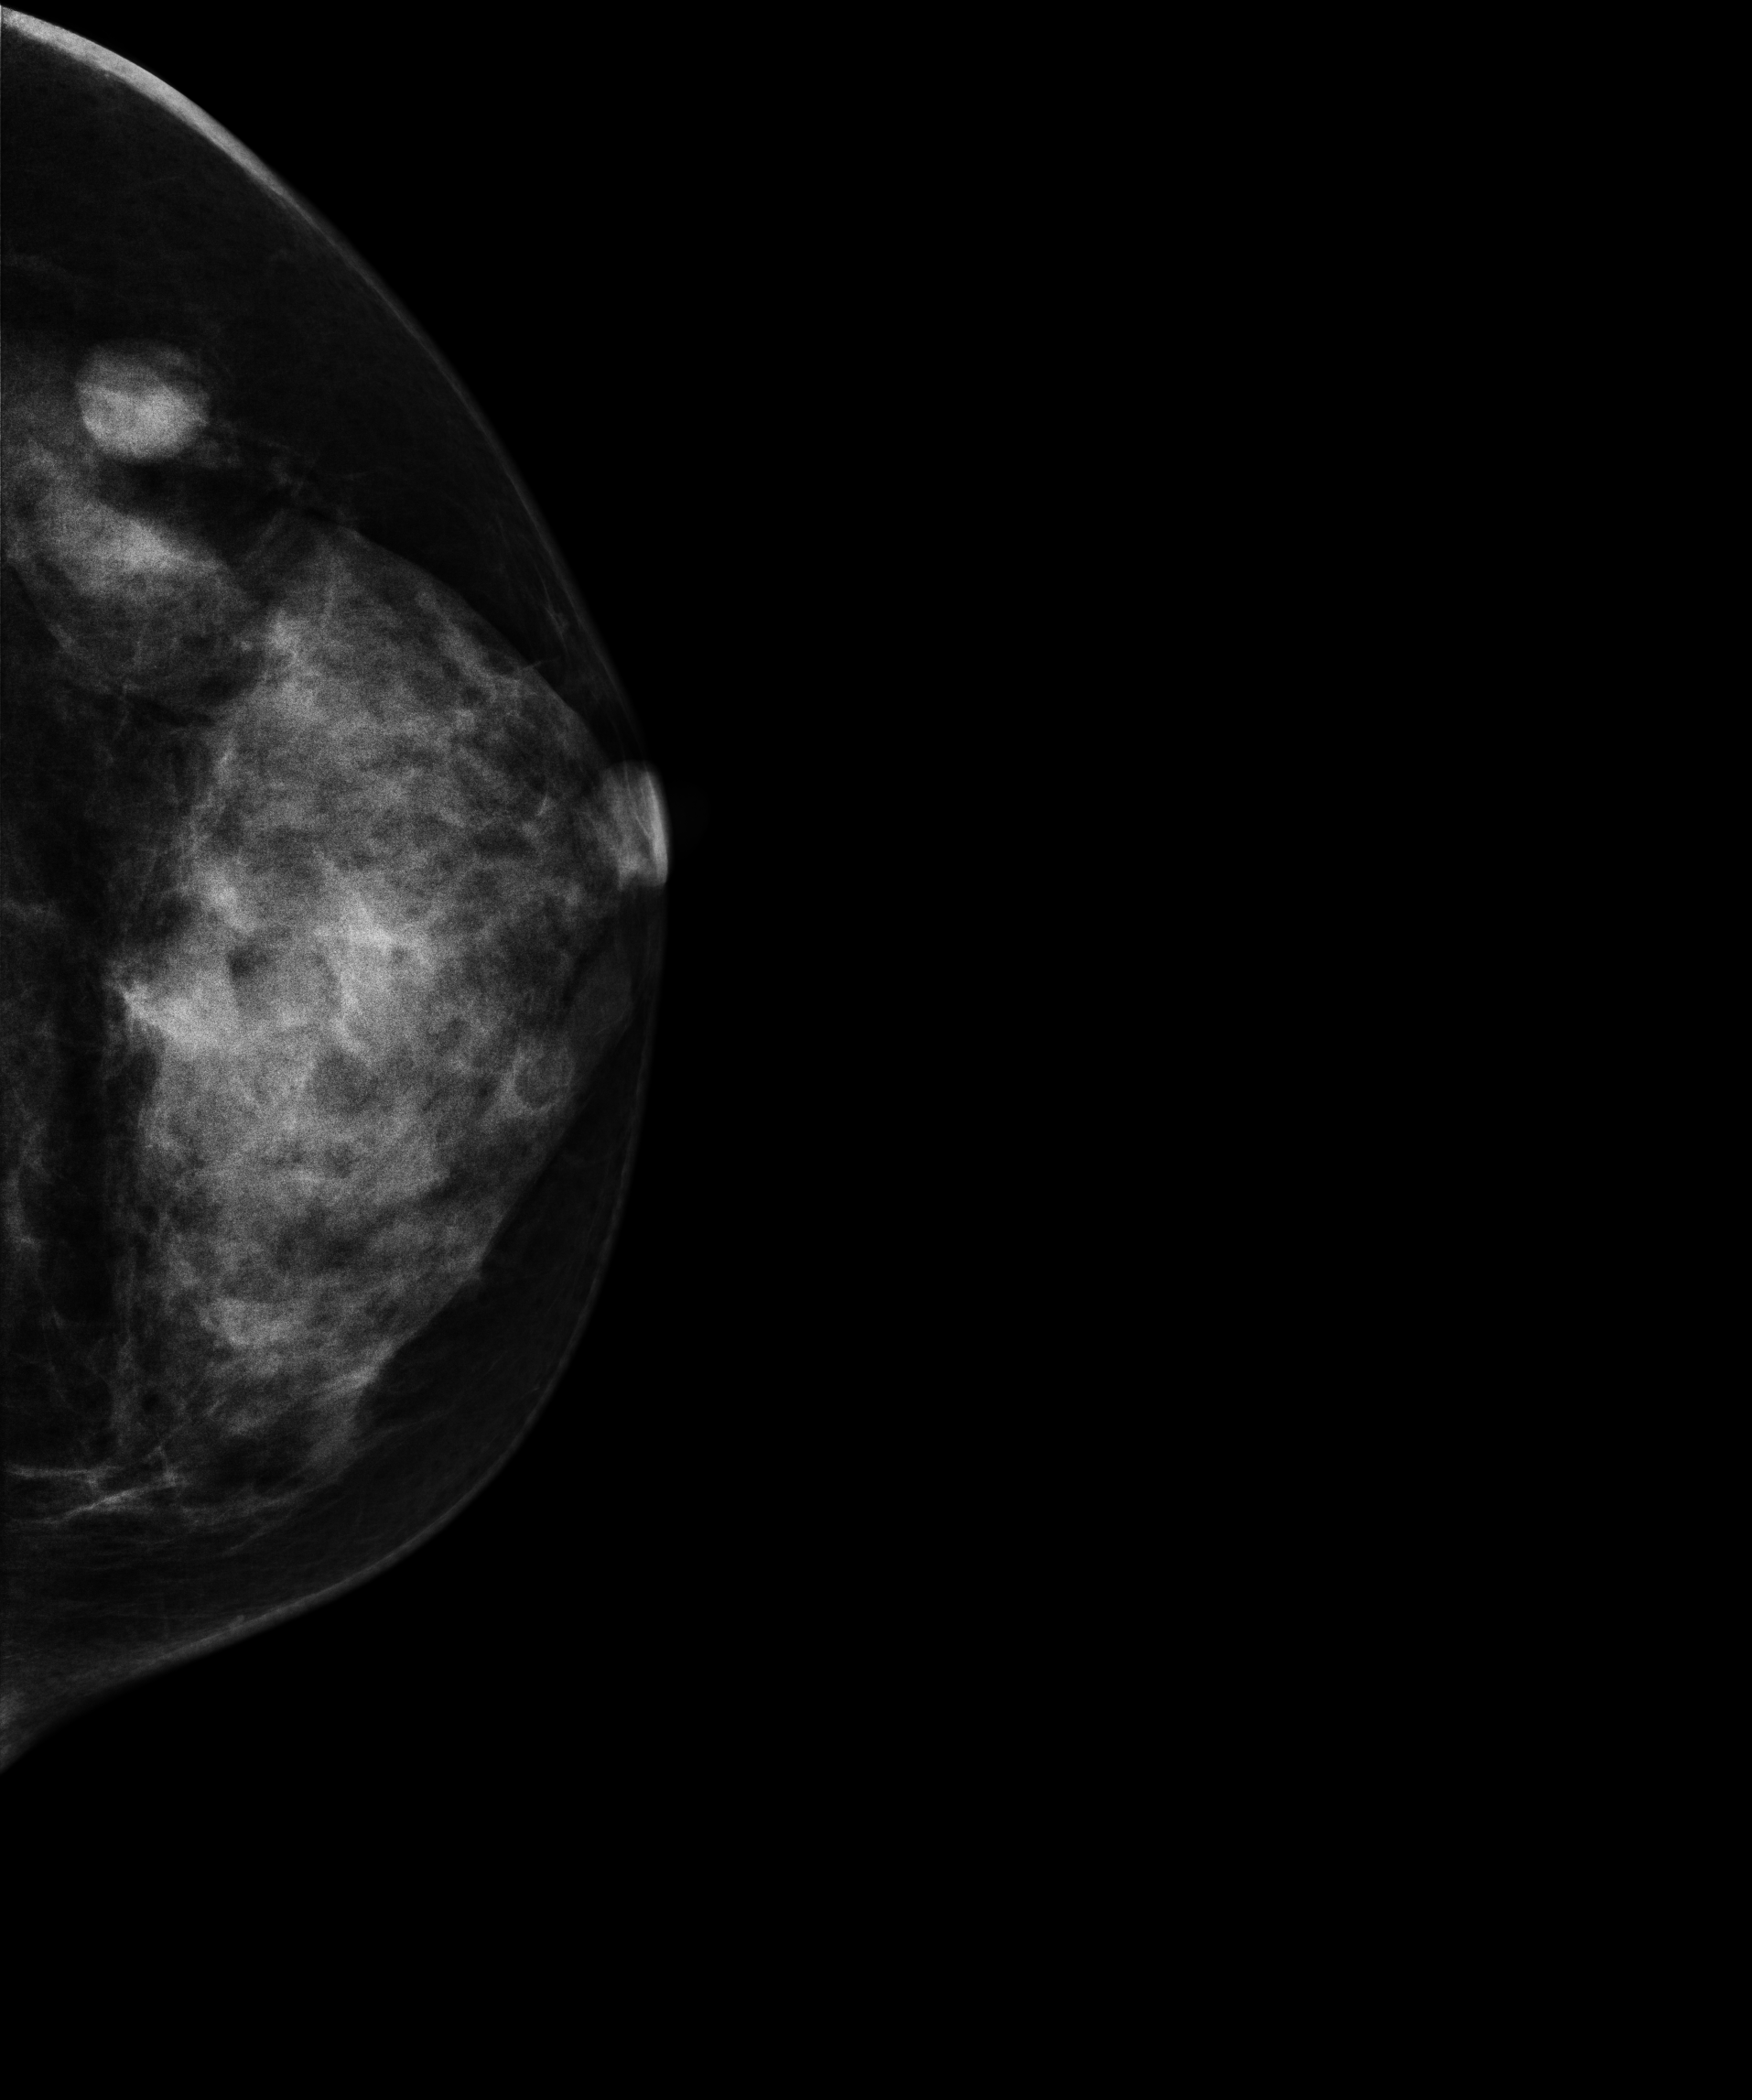
CC mammogram of the left breast. Patient age 49.
This breast has a mass, biopsy-confirmed malignant.